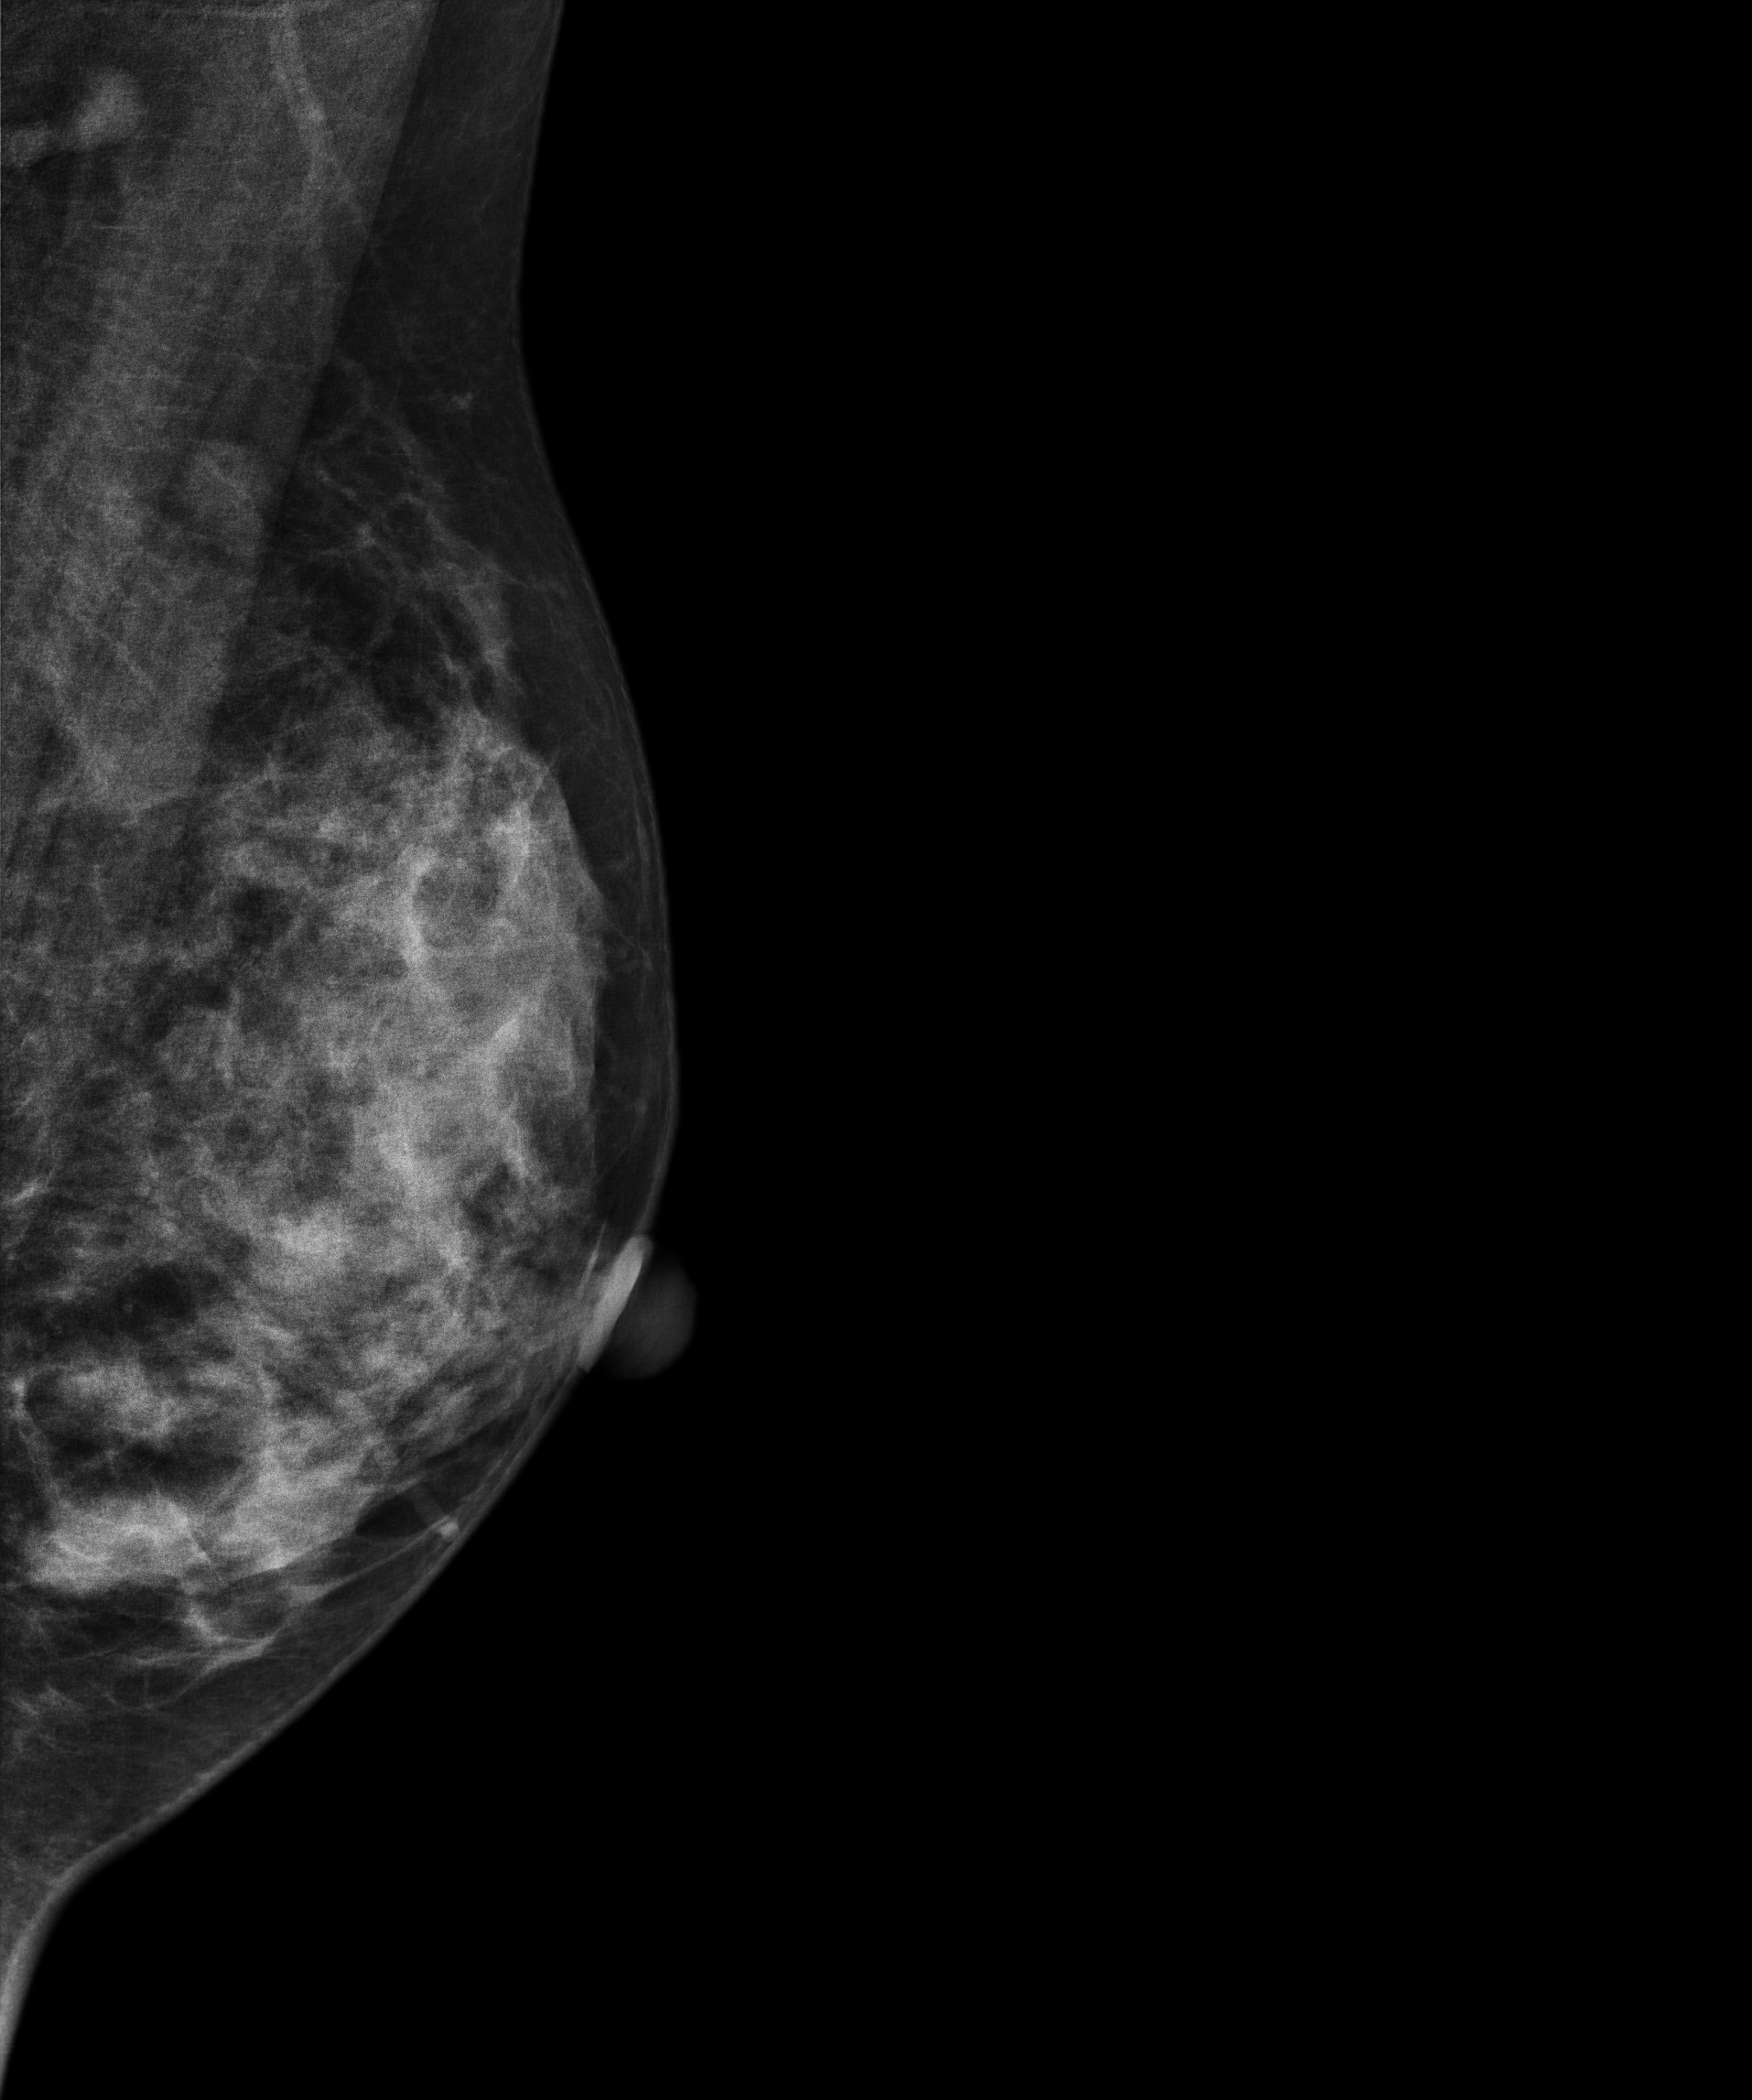
Mammogram, left breast, medio-lateral oblique view. 36 y/o patient.
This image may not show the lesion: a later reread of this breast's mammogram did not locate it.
This breast has a mass, histologically confirmed malignant.